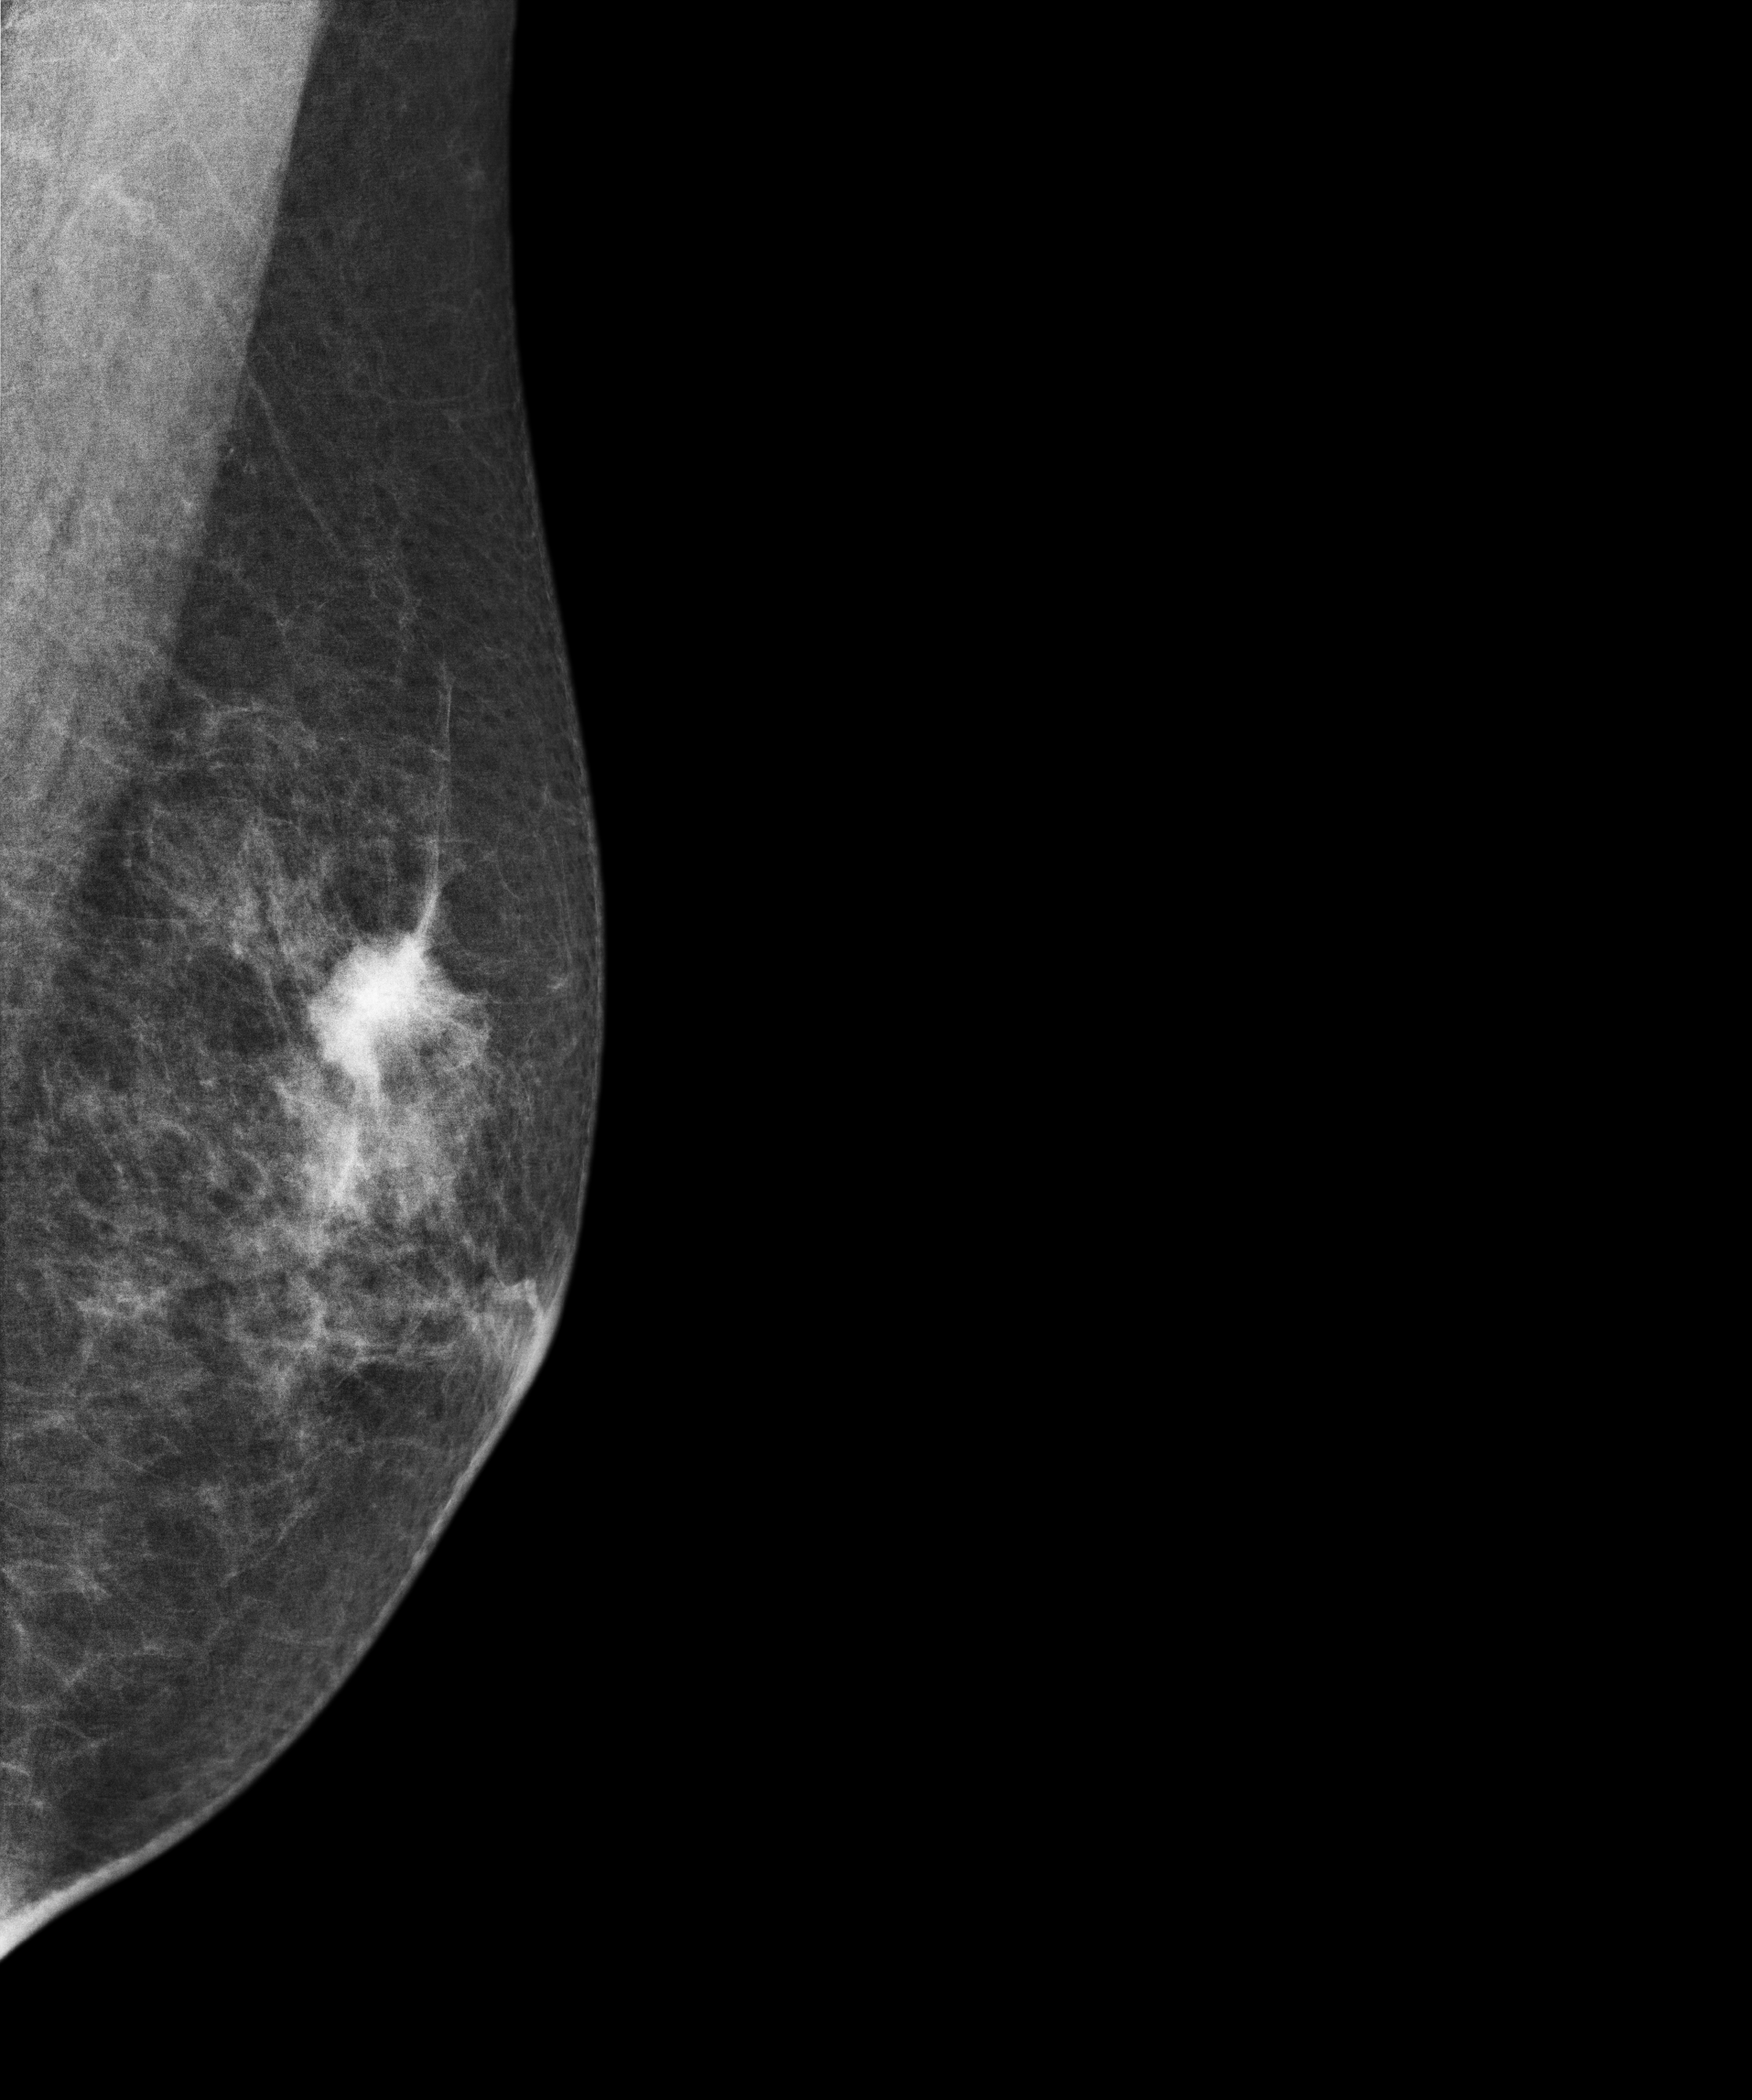
Left-breast mammogram, MLO. 65 y/o patient.
This breast has a mass, biopsy-confirmed malignant. Molecular subtype: luminal B.